Mammogram — left CC. Patient age 49.
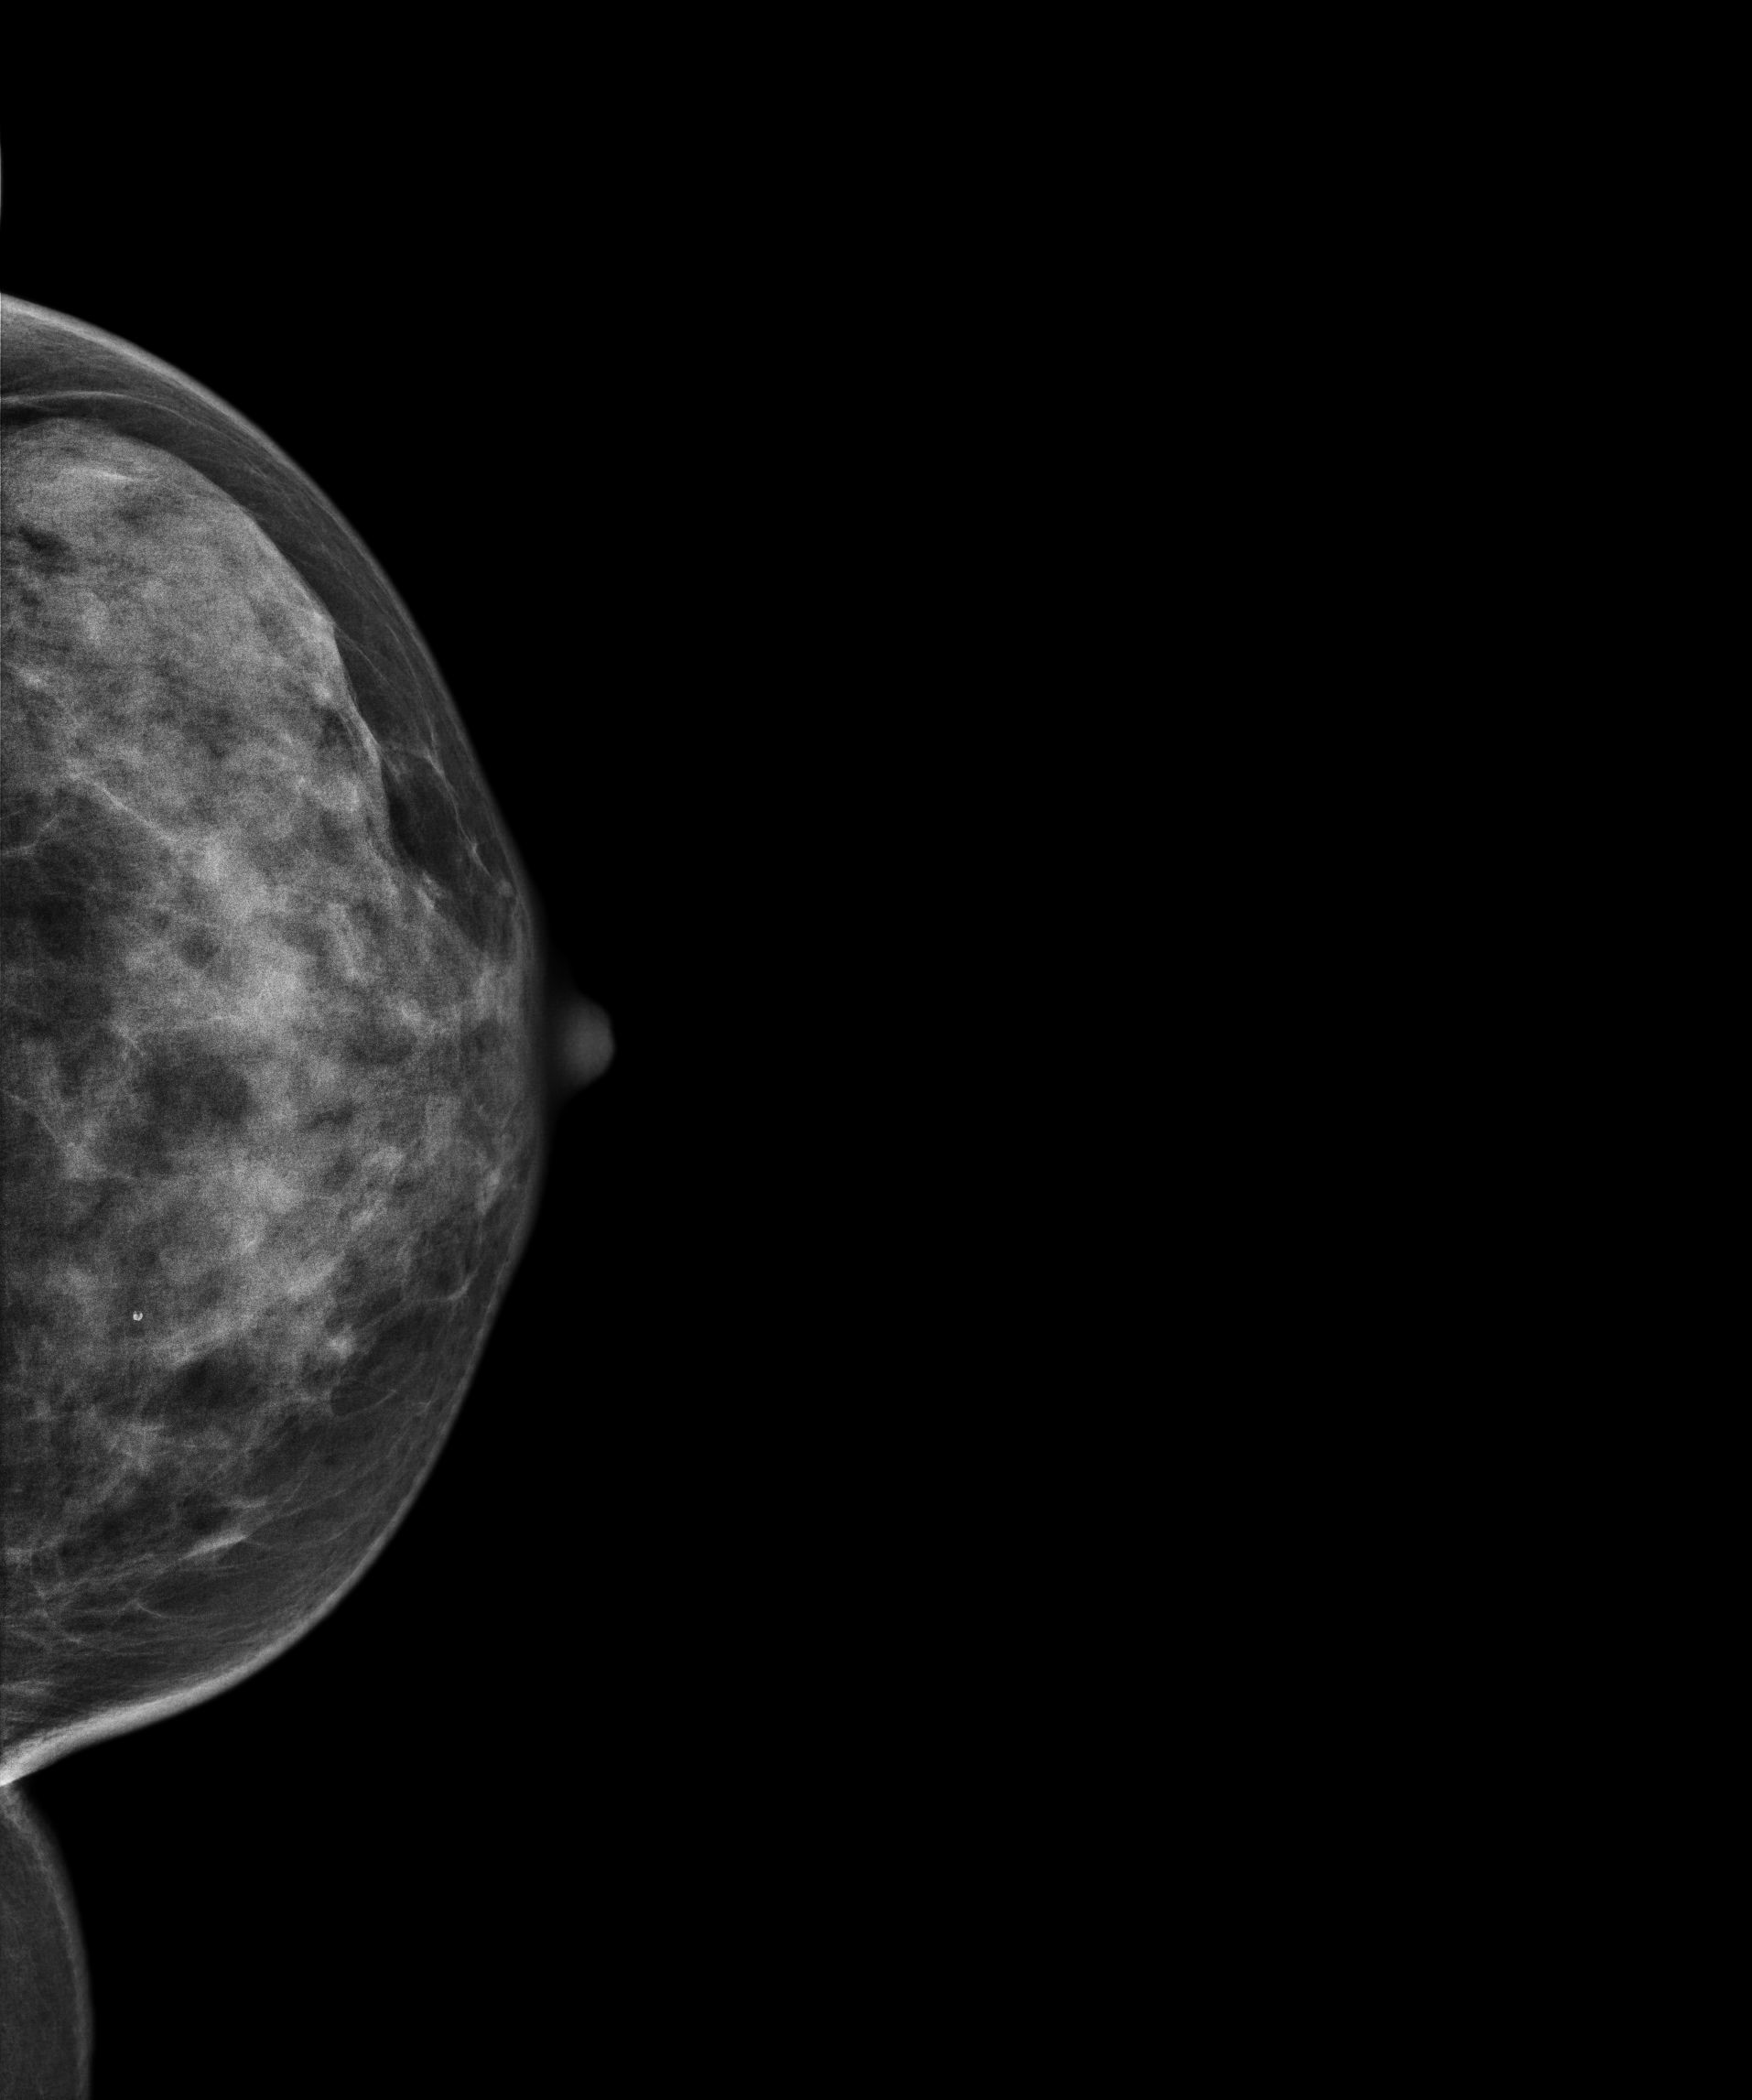
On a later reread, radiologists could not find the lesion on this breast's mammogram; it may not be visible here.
This breast has a mass, biopsy-proven benign.